Digital mammography. Right breast, cranio-caudal projection. 50-year-old patient.
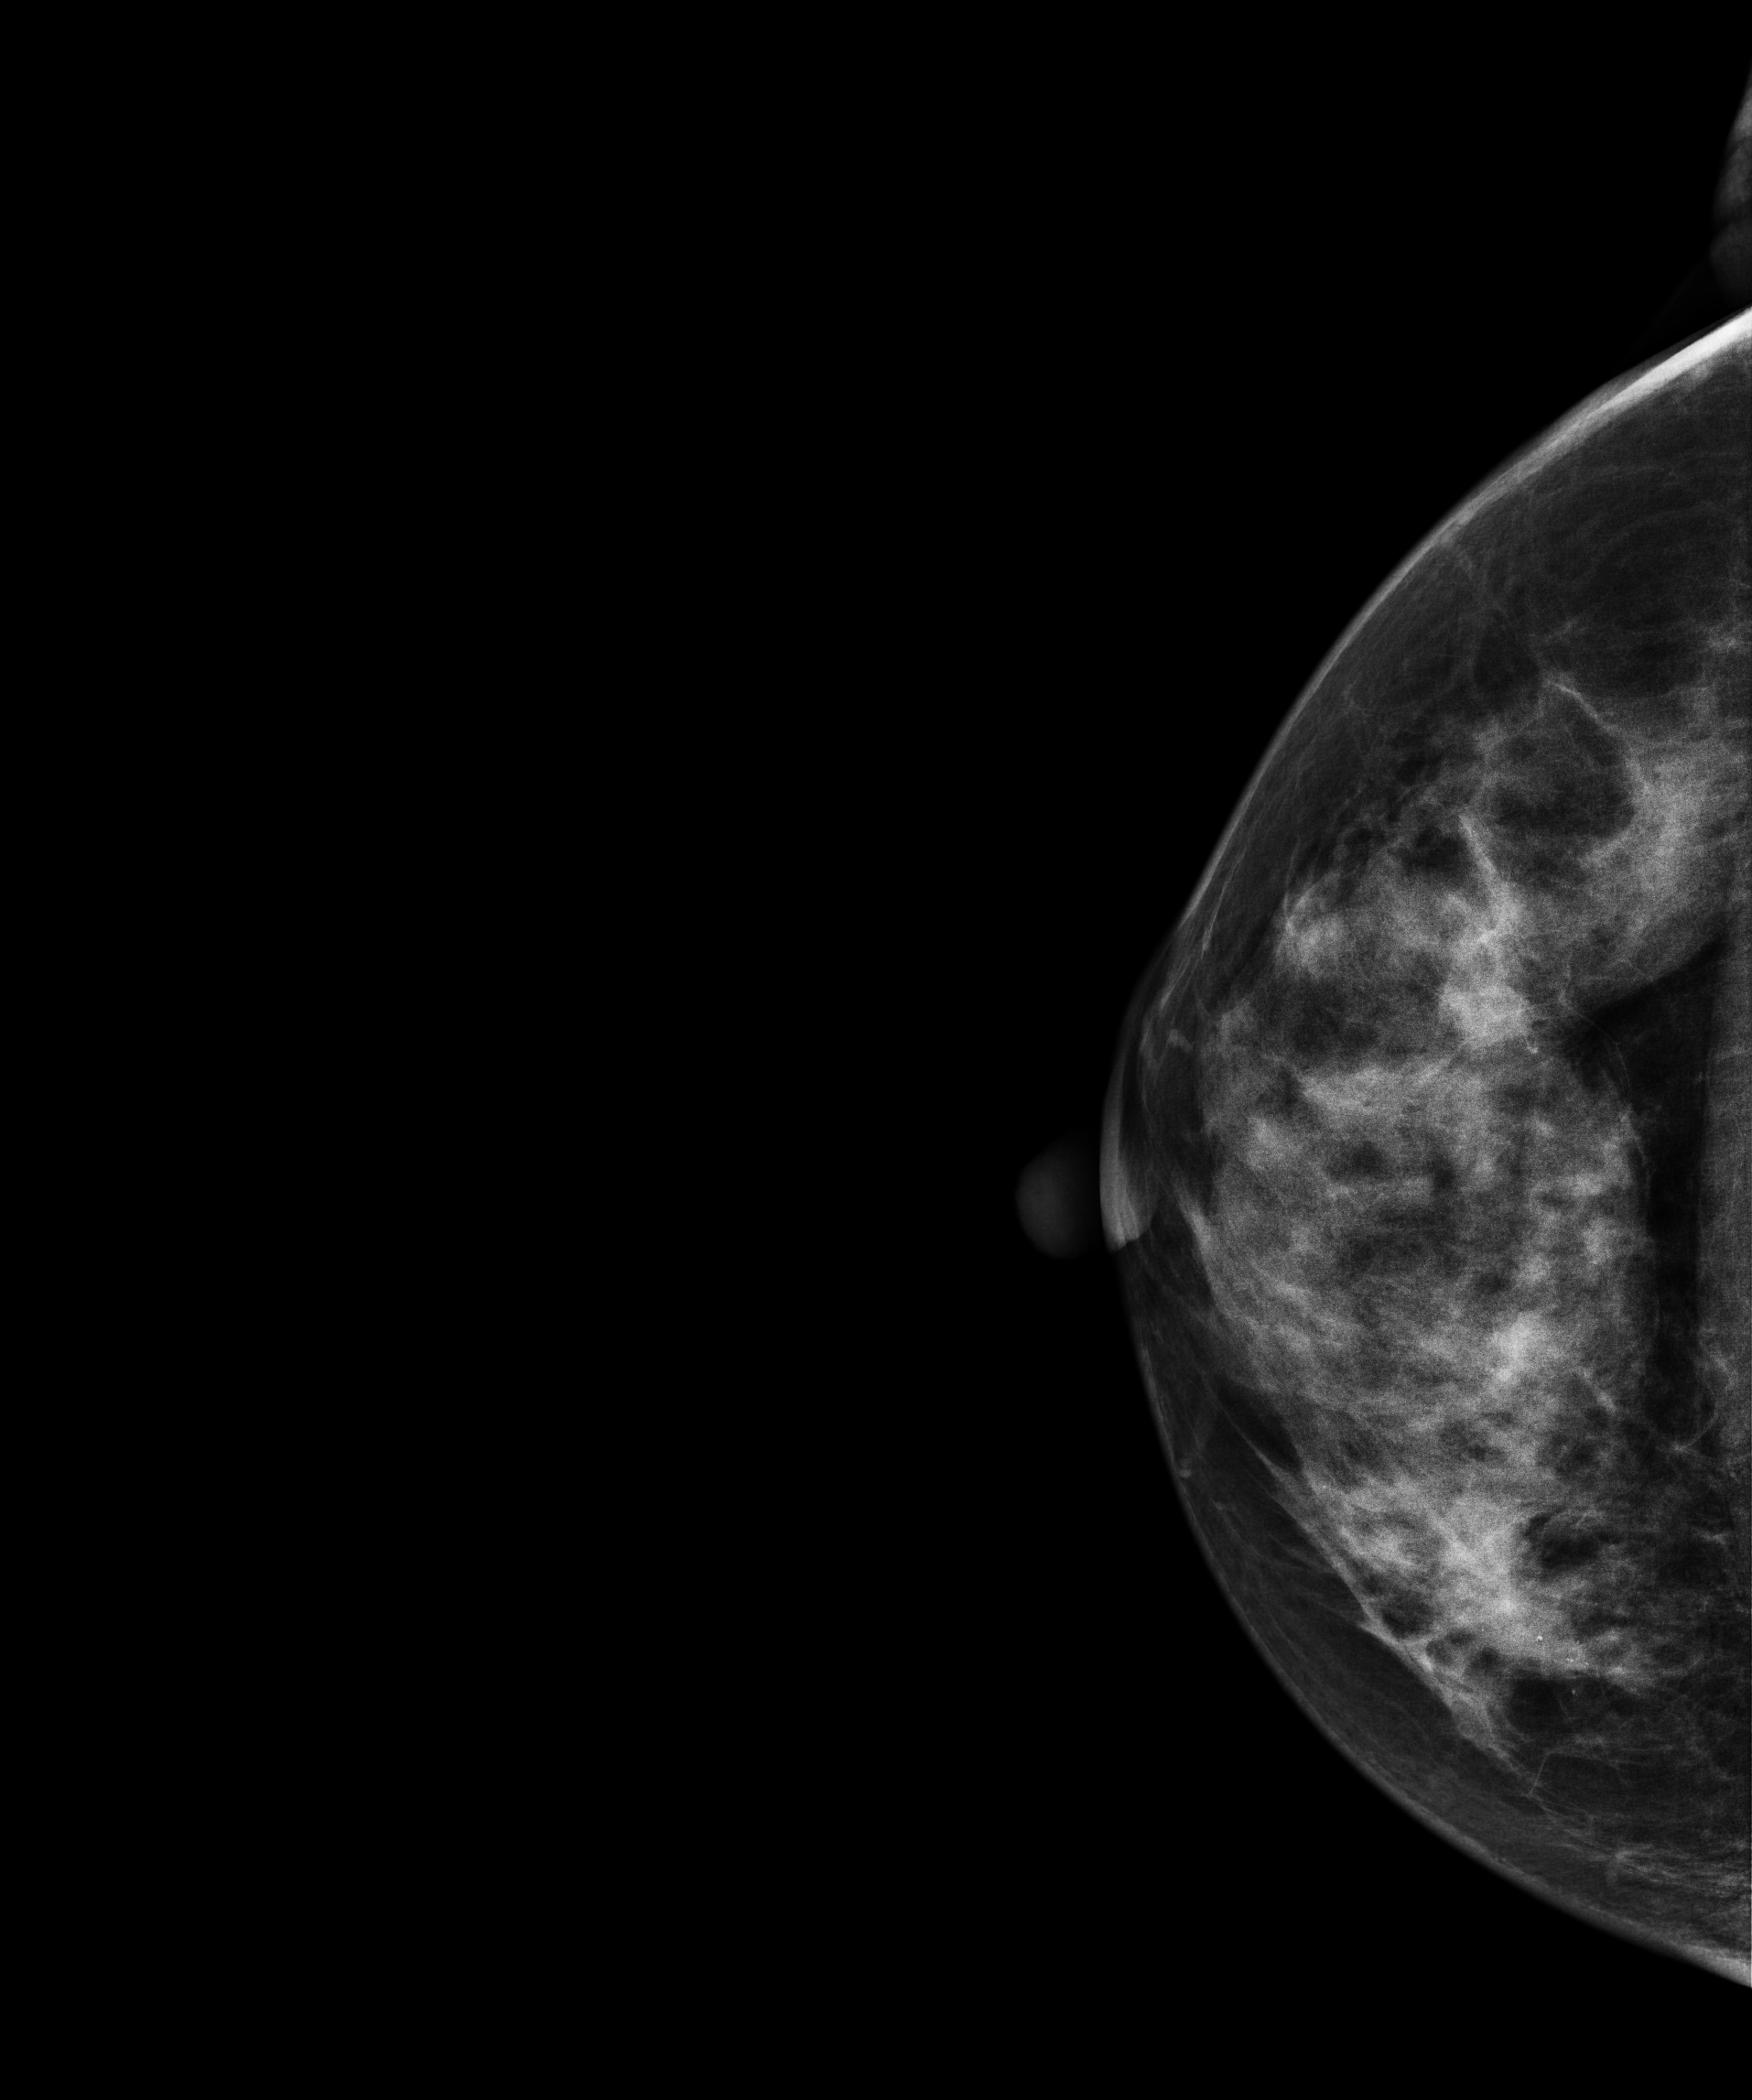
This breast has a mass and calcifications, pathology-confirmed malignant.